Cranio-caudal mammogram of the left breast. 47 y/o patient.
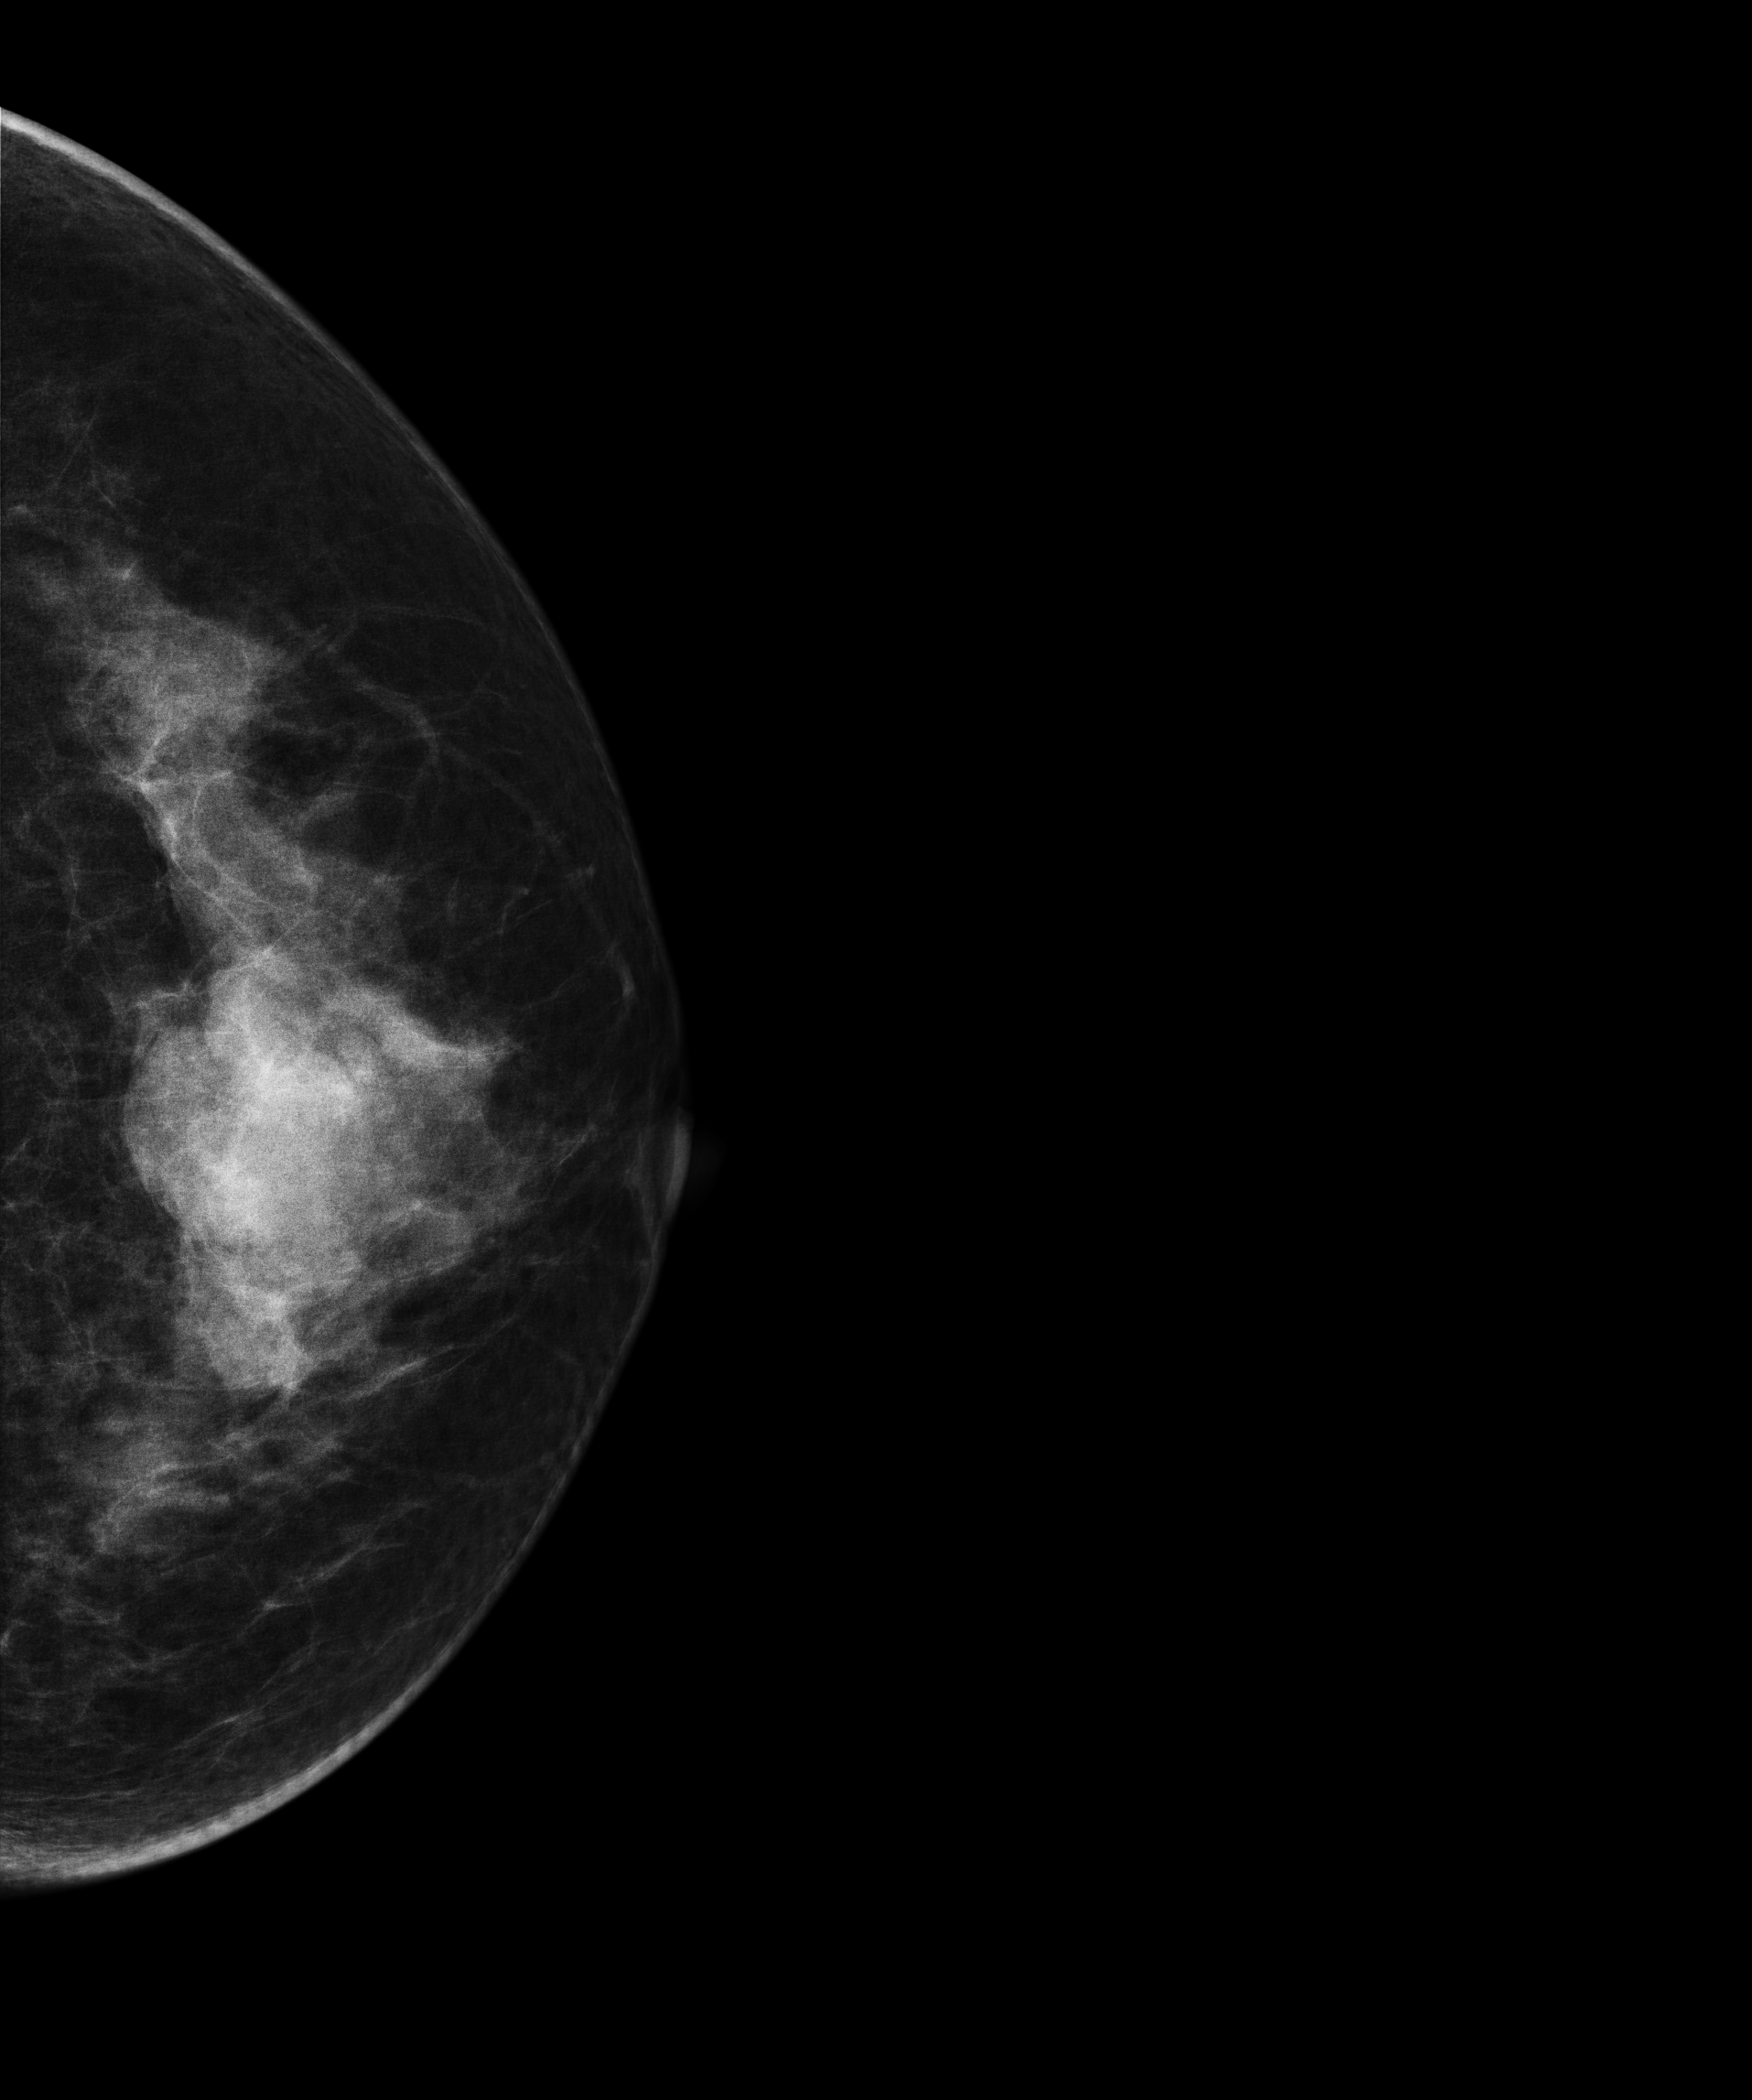
This breast has a mass, histologically confirmed benign.